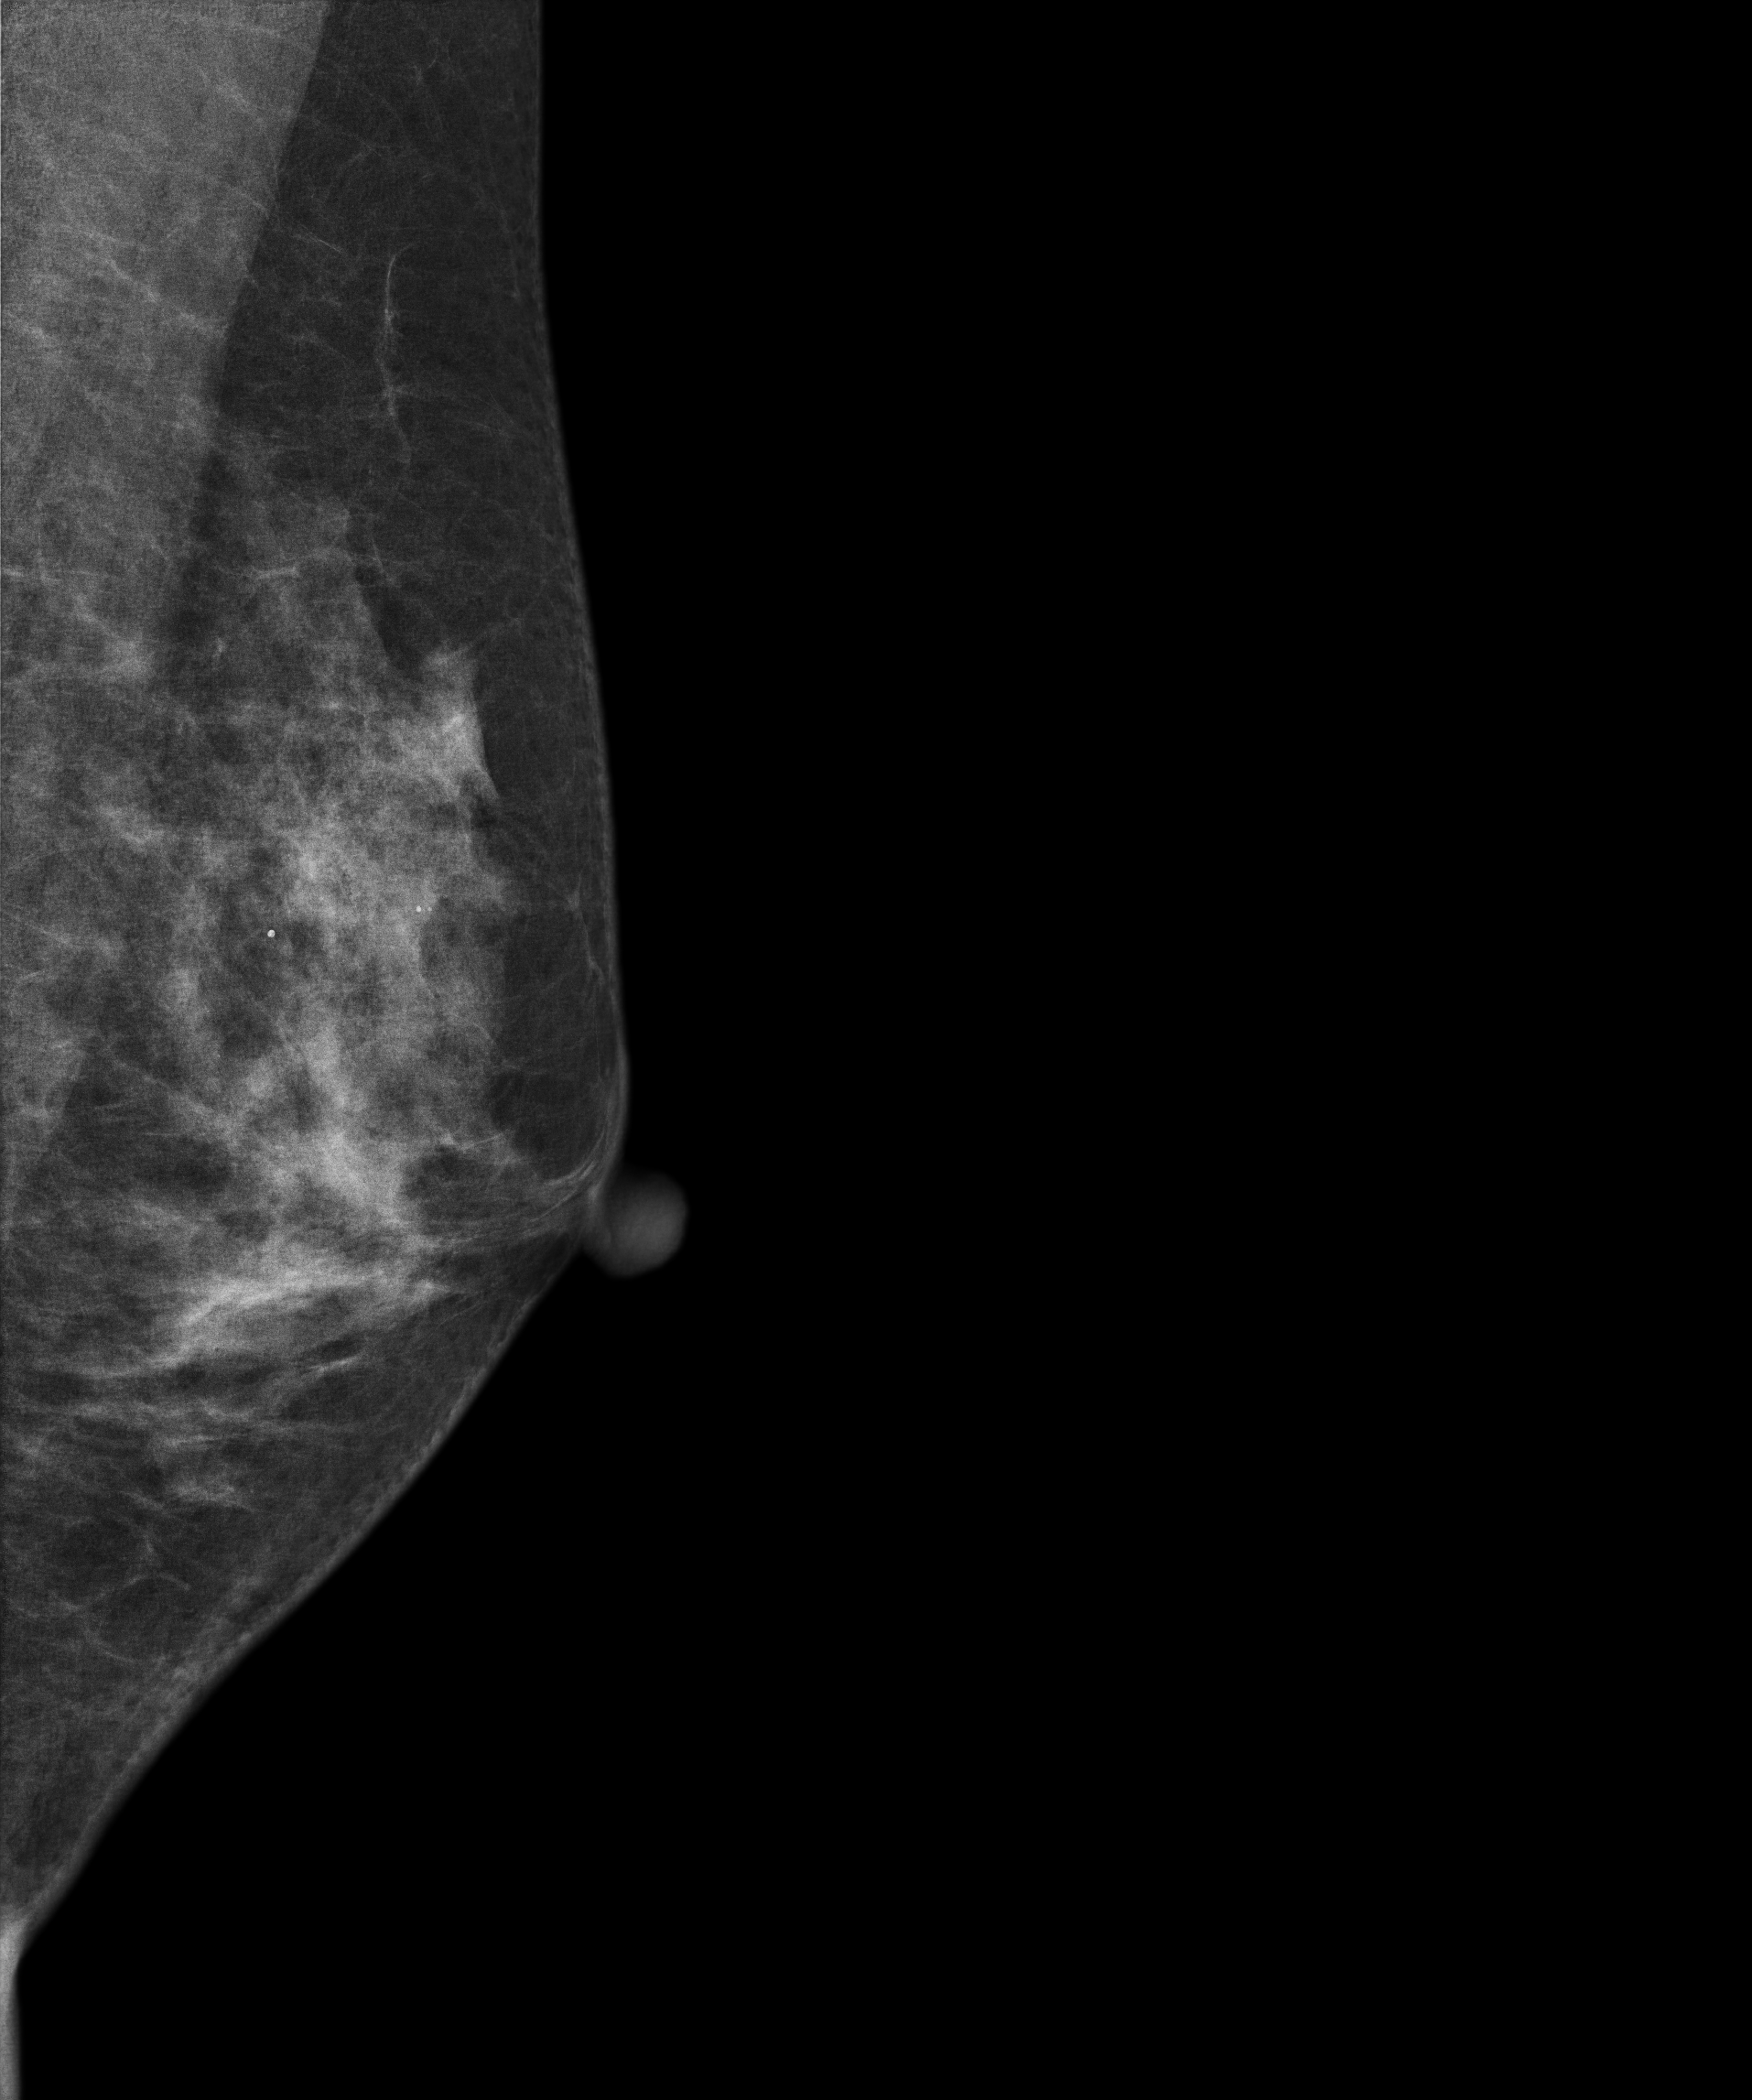
Mammogram — left medio-lateral oblique. 51 y/o patient.
Contralateral breast — no documented abnormality on this side.